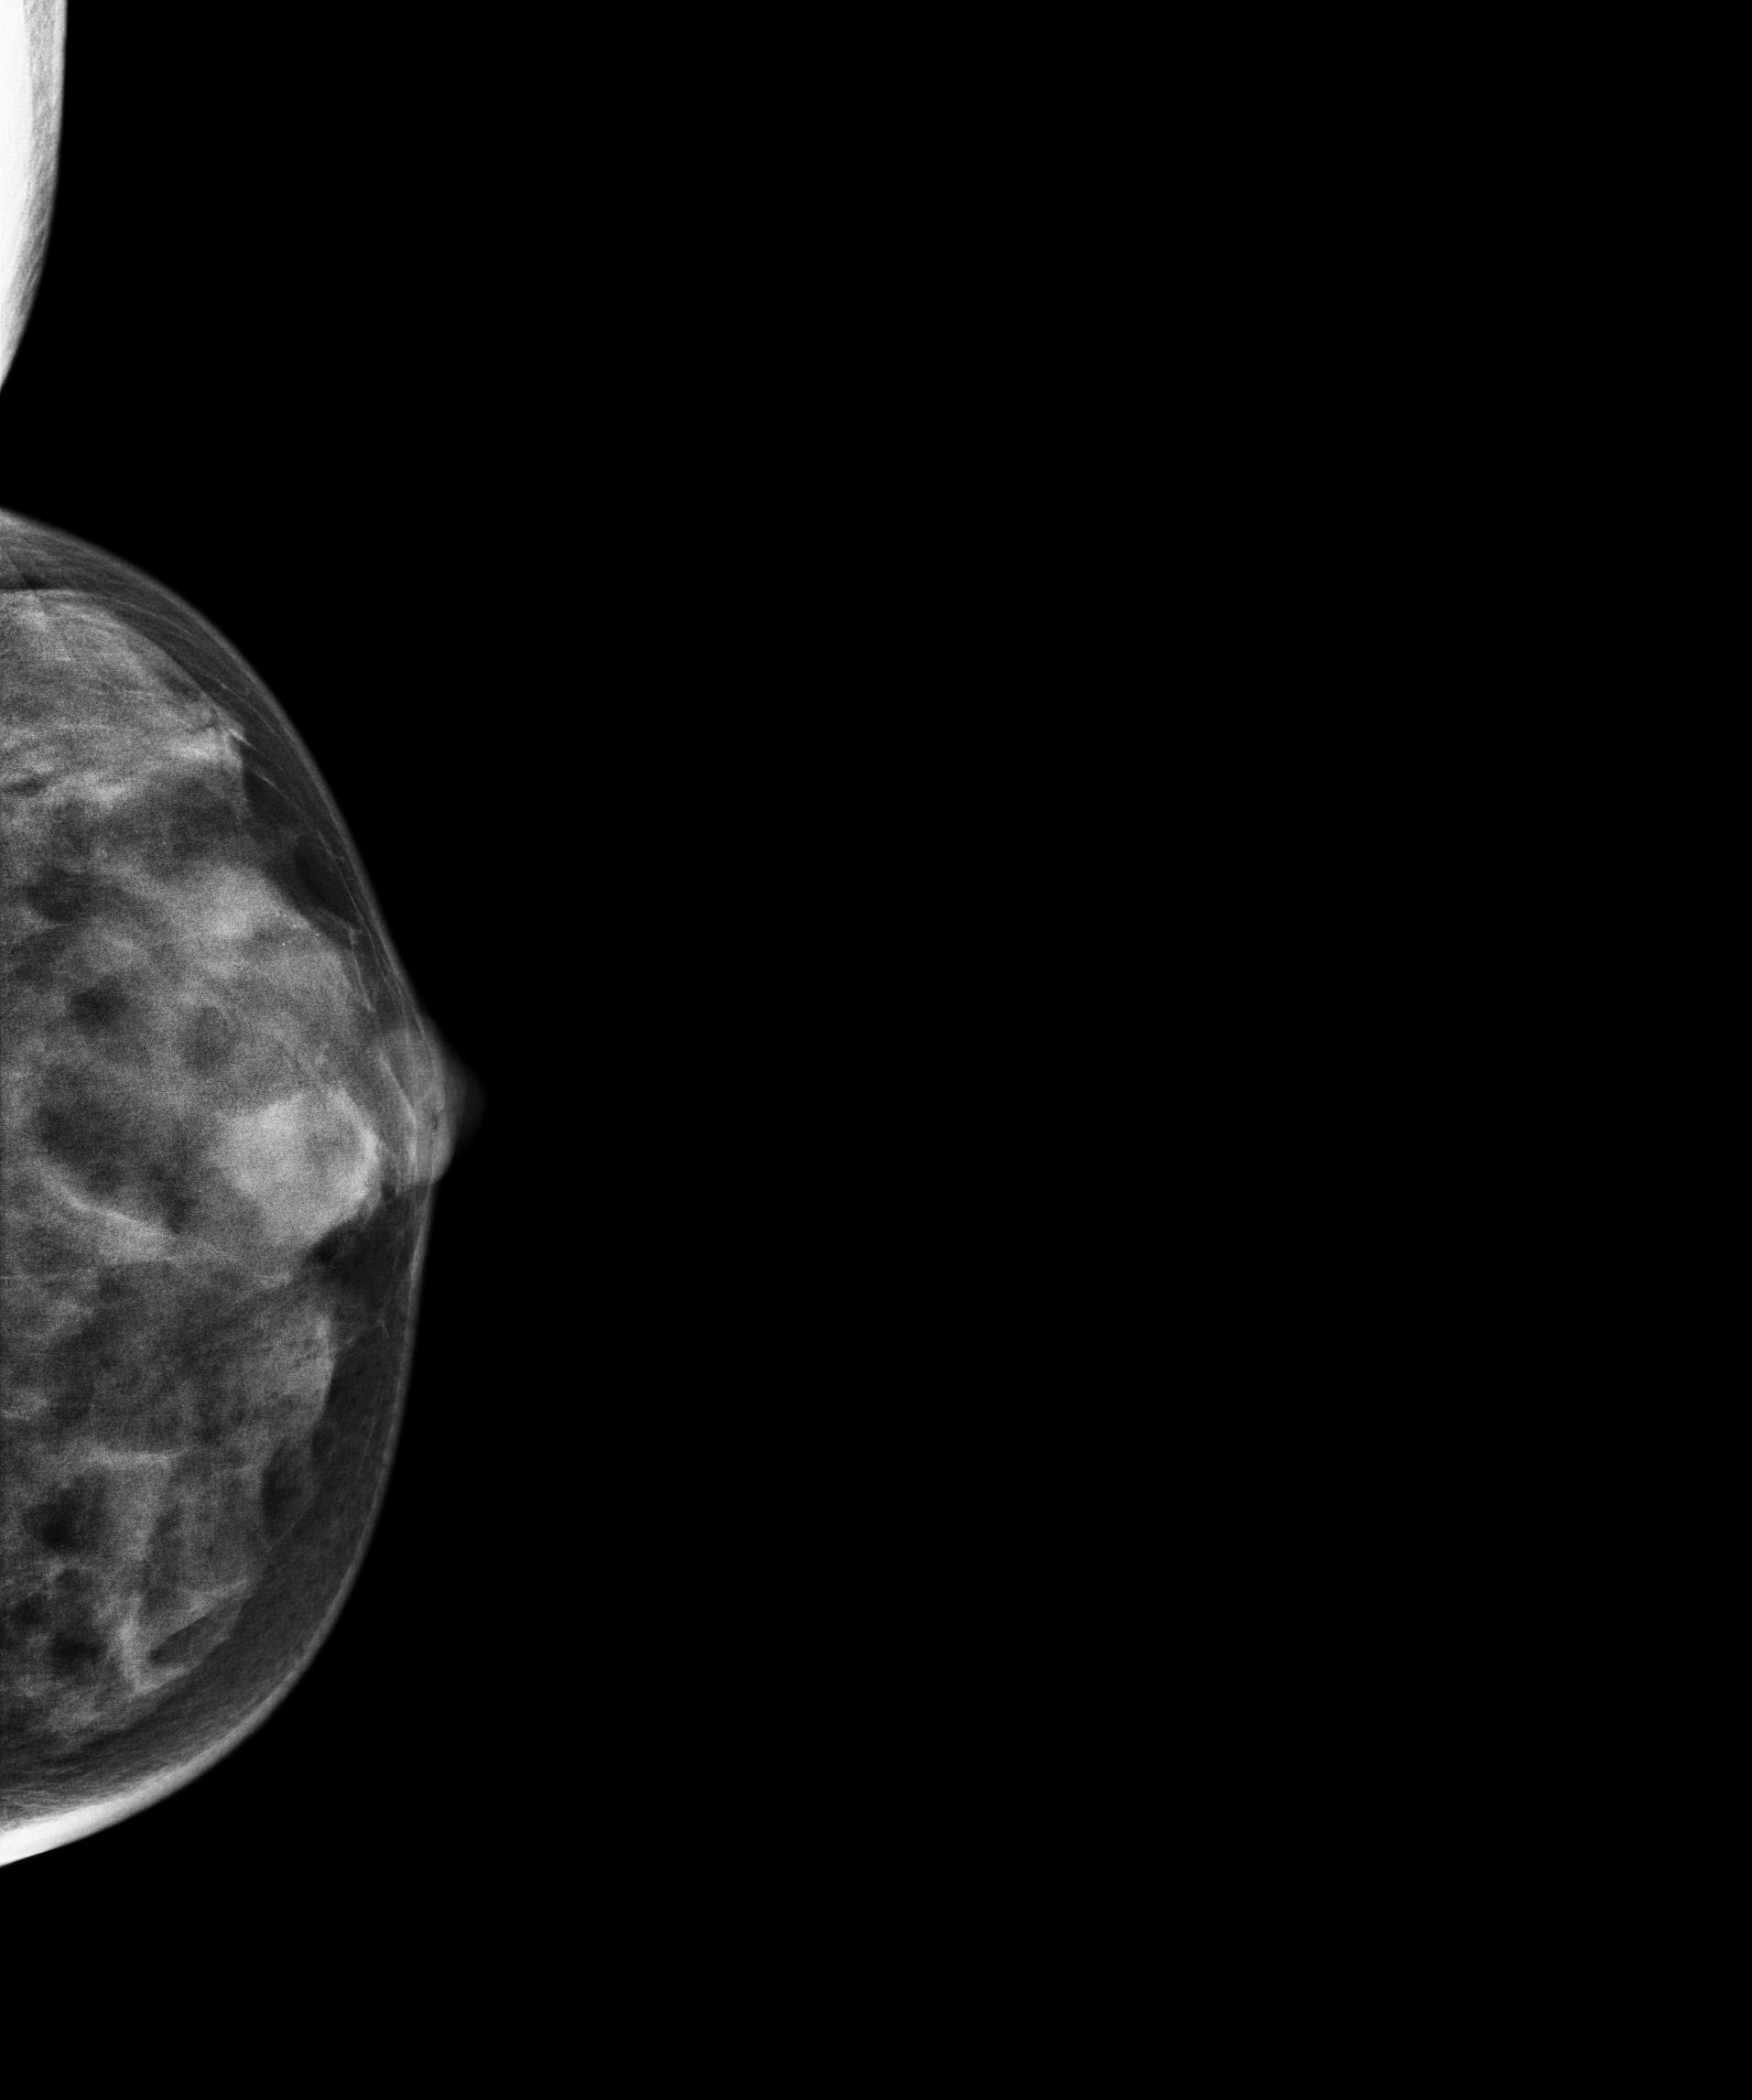
Mammogram, left breast, cranio-caudal view. Patient age 27.
Contralateral breast — no documented abnormality on this side.